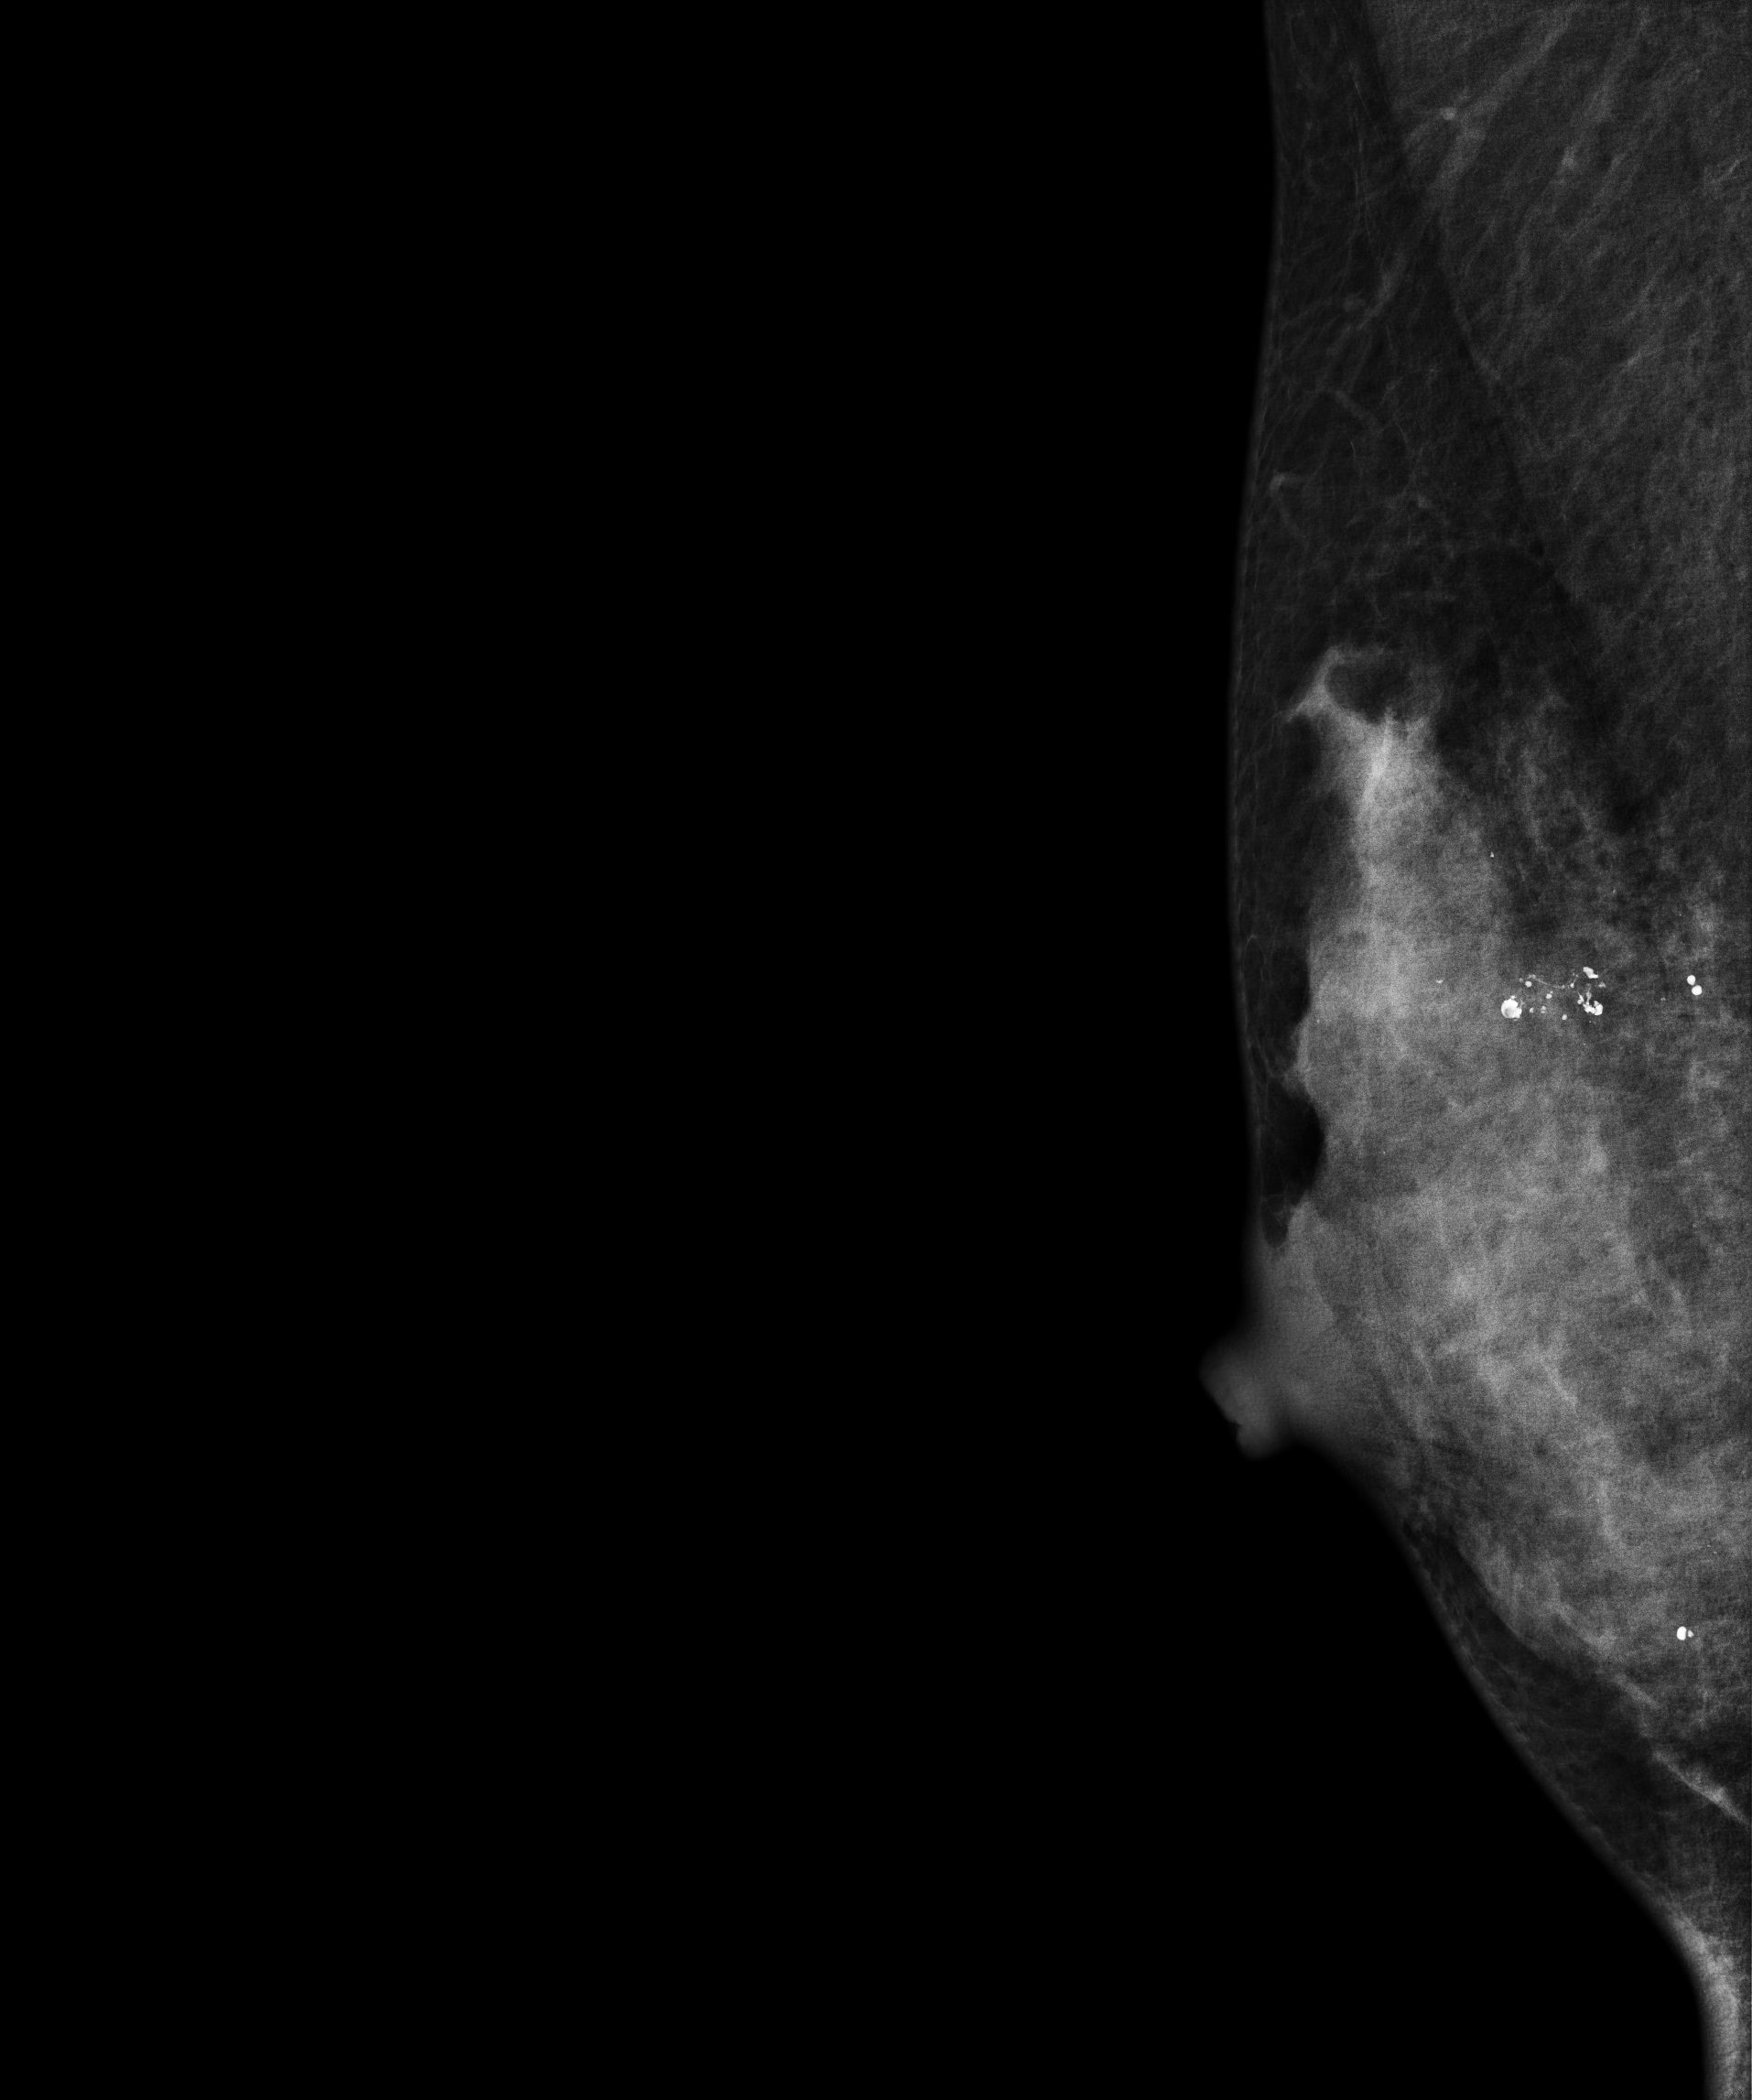
MLO mammogram of the right breast. Patient age 29.
This breast has calcifications, biopsy-proven benign.